Left-breast mammogram, cranio-caudal. 44-year-old patient.
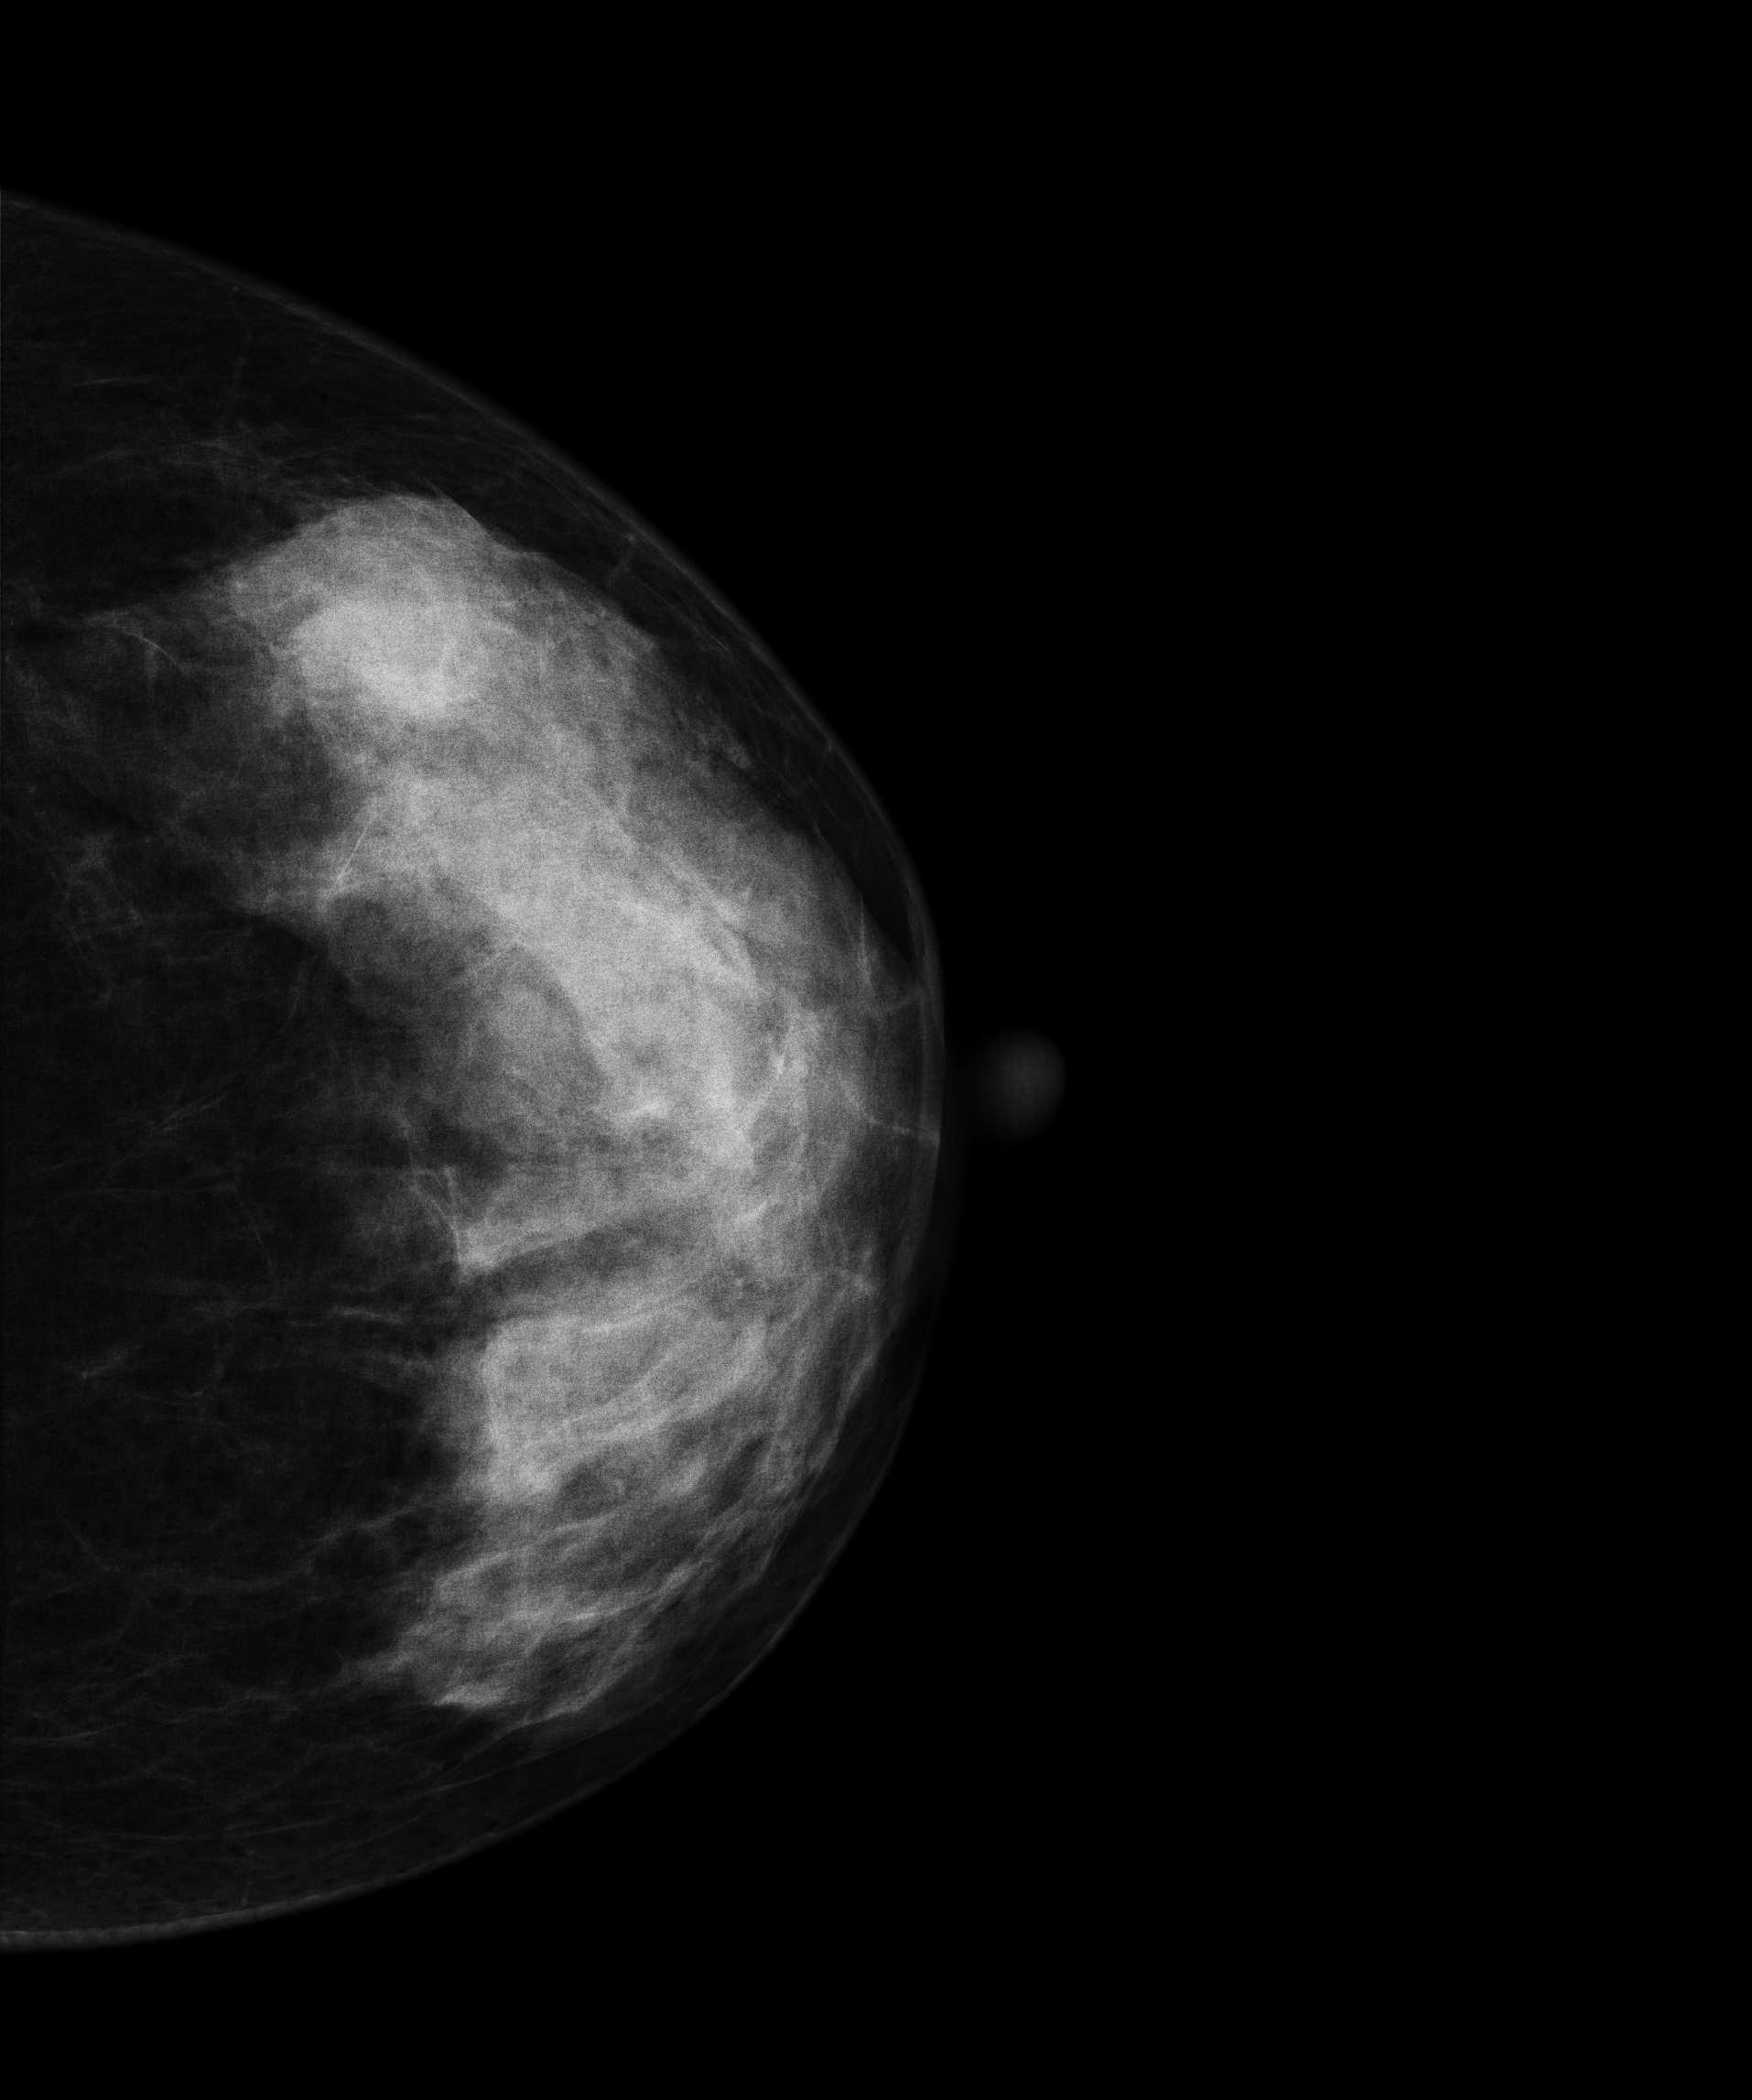
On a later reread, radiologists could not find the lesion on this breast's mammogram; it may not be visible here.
This breast has a mass, histologically confirmed benign.